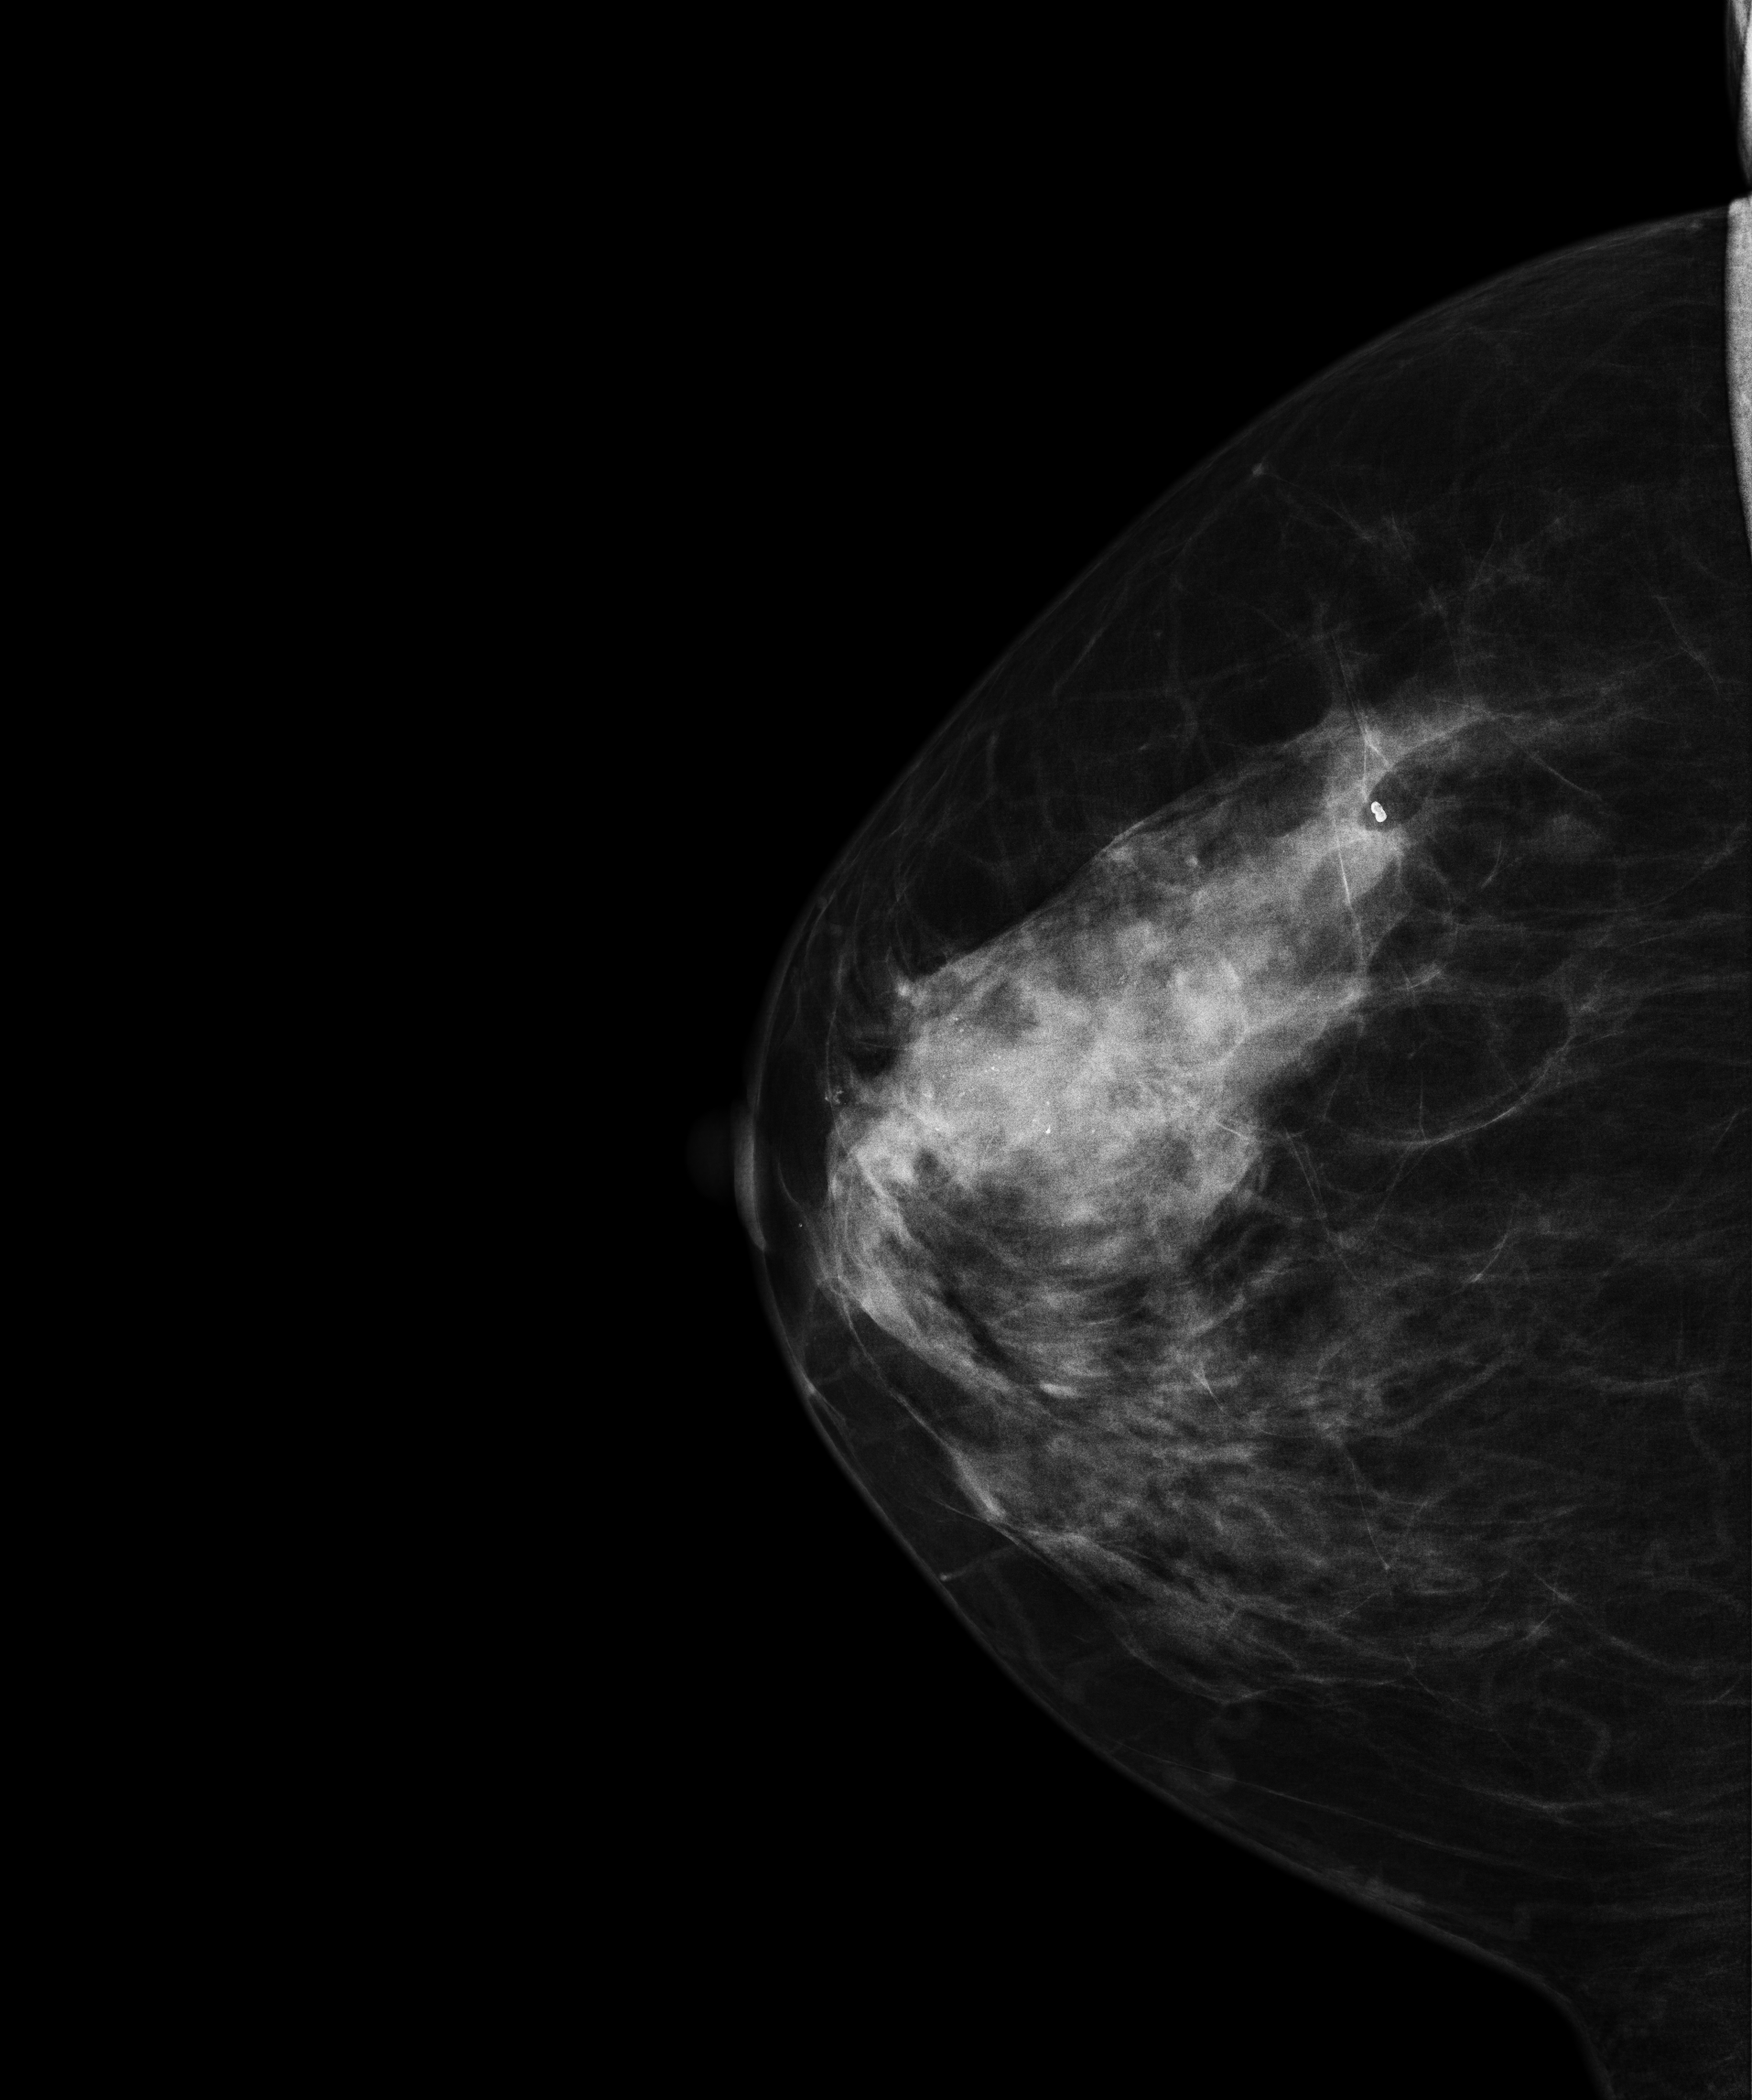
Mammogram — right cranio-caudal. 56-year-old patient.
This breast has a mass and calcifications, biopsy-confirmed malignant. Molecular subtype: HER2-enriched.